Mammogram, right breast, medio-lateral oblique view. Patient age 38.
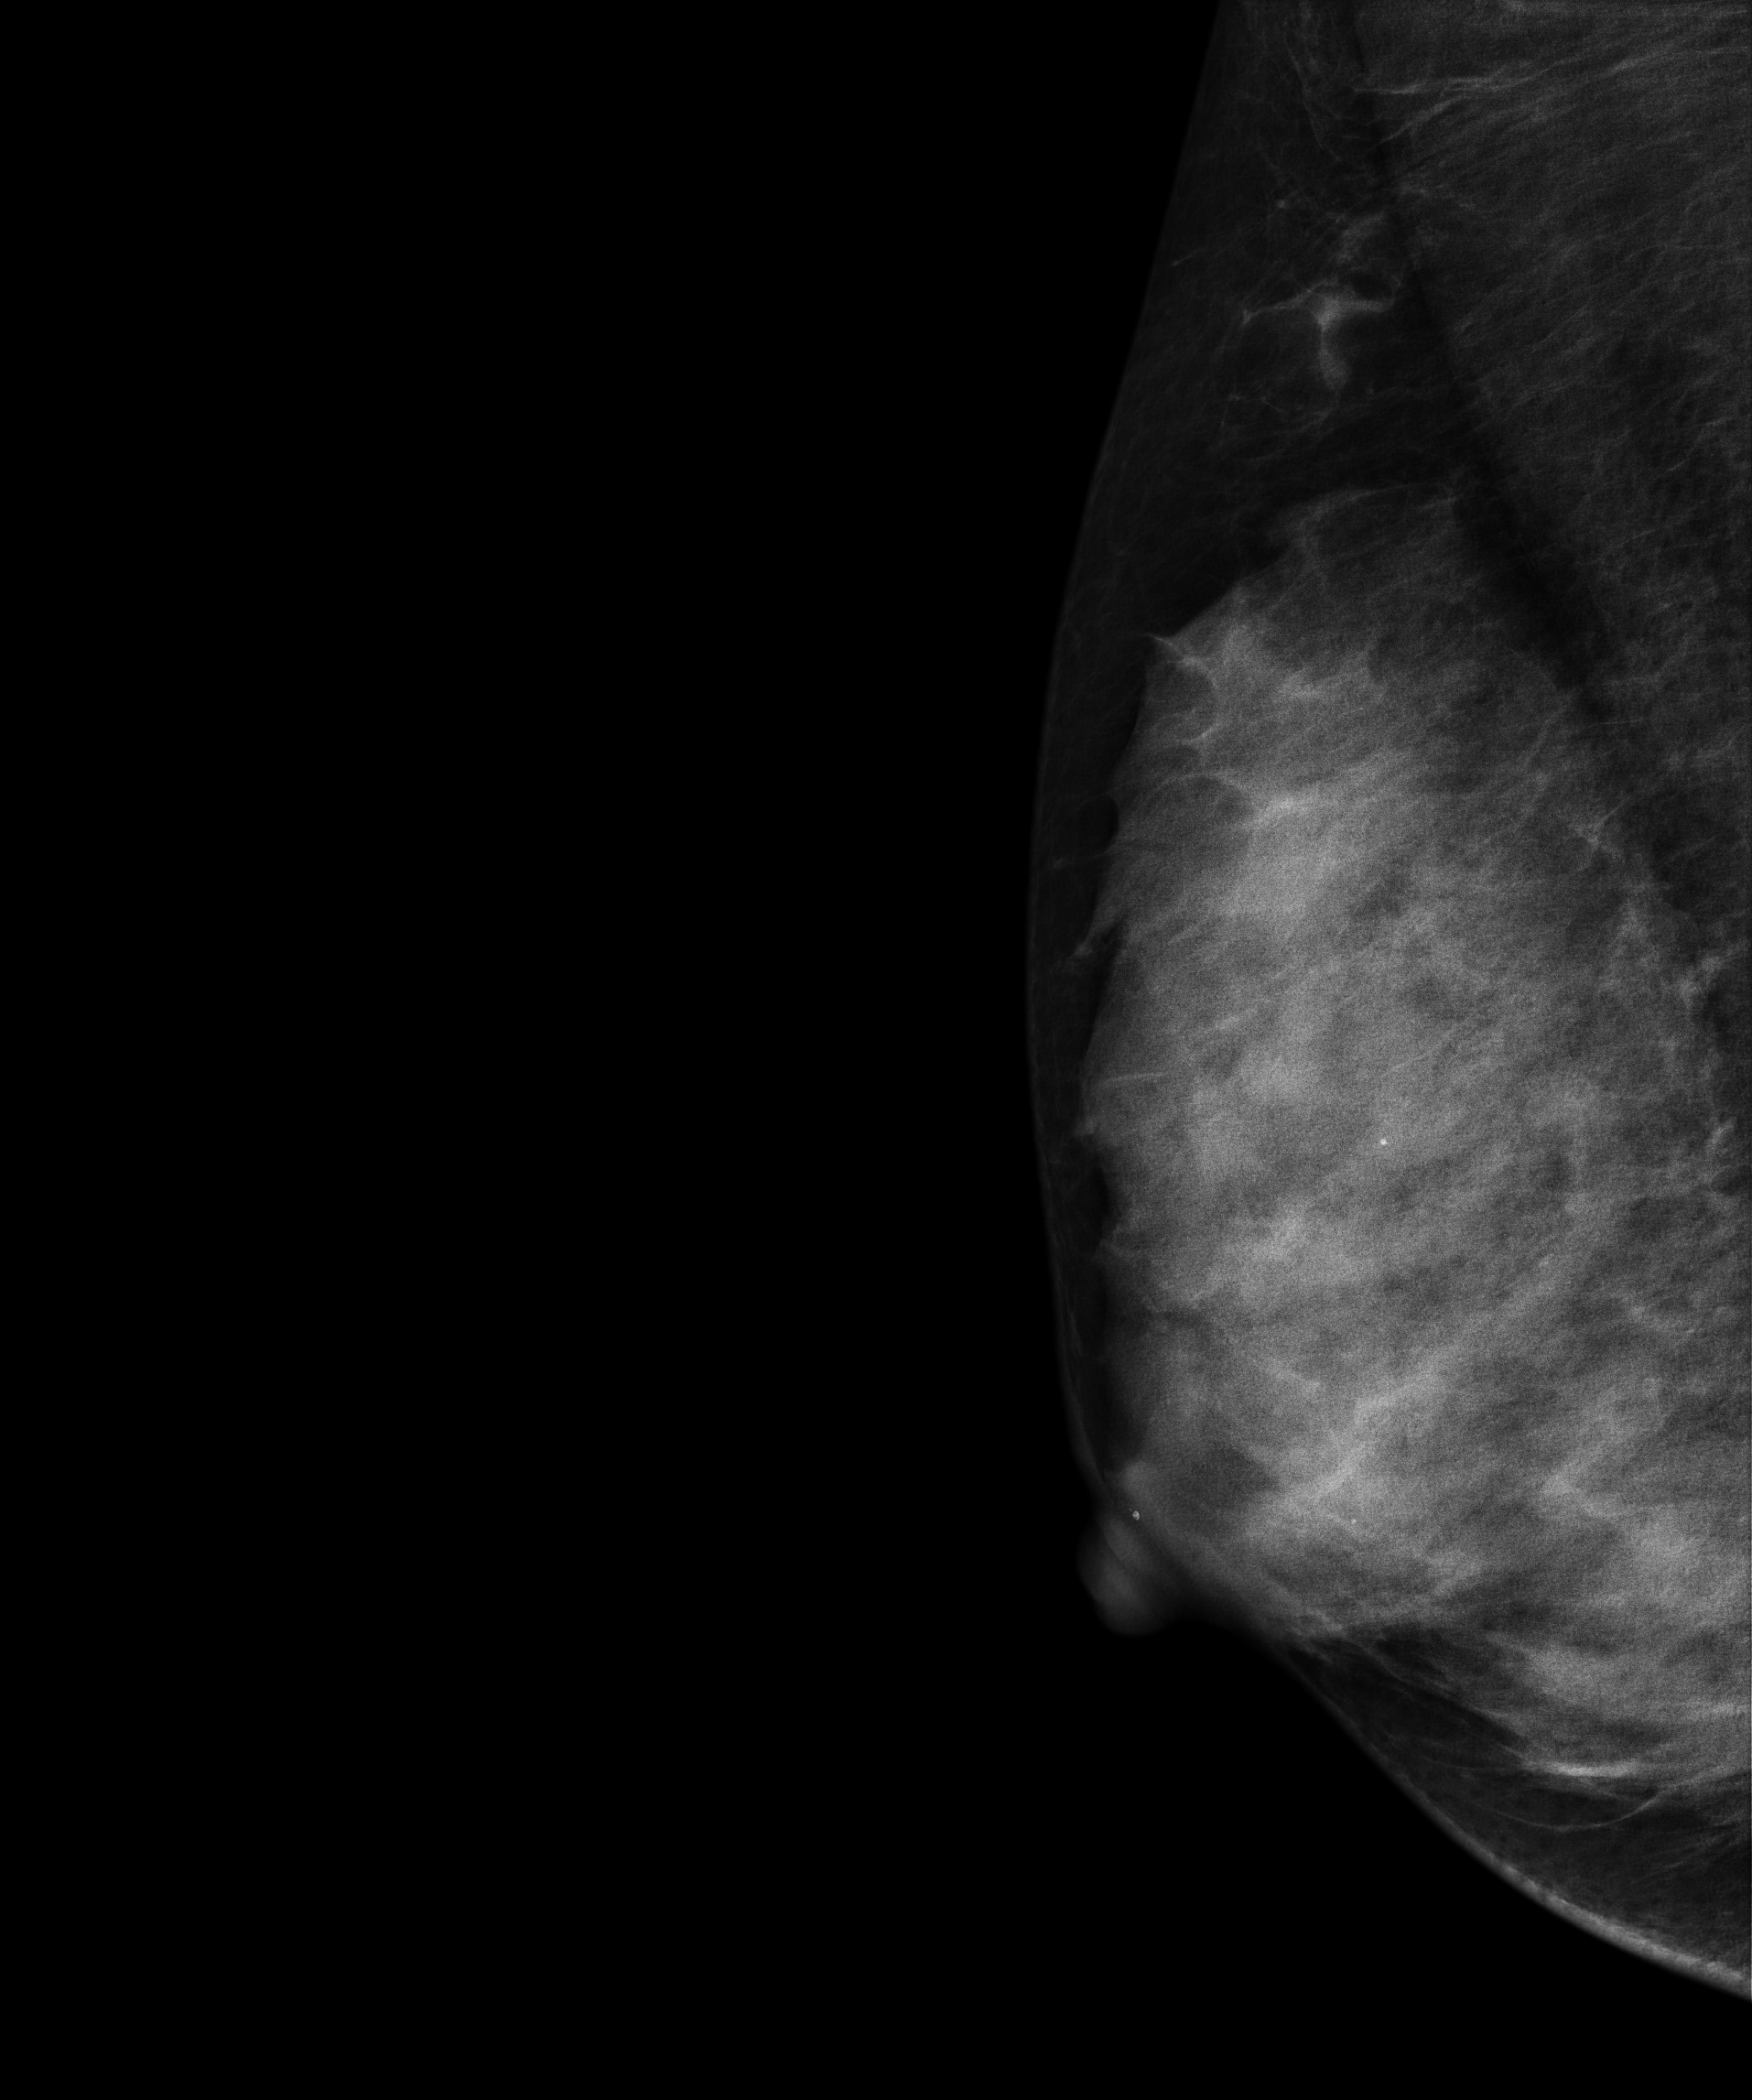
This breast has calcifications, histologically confirmed benign.